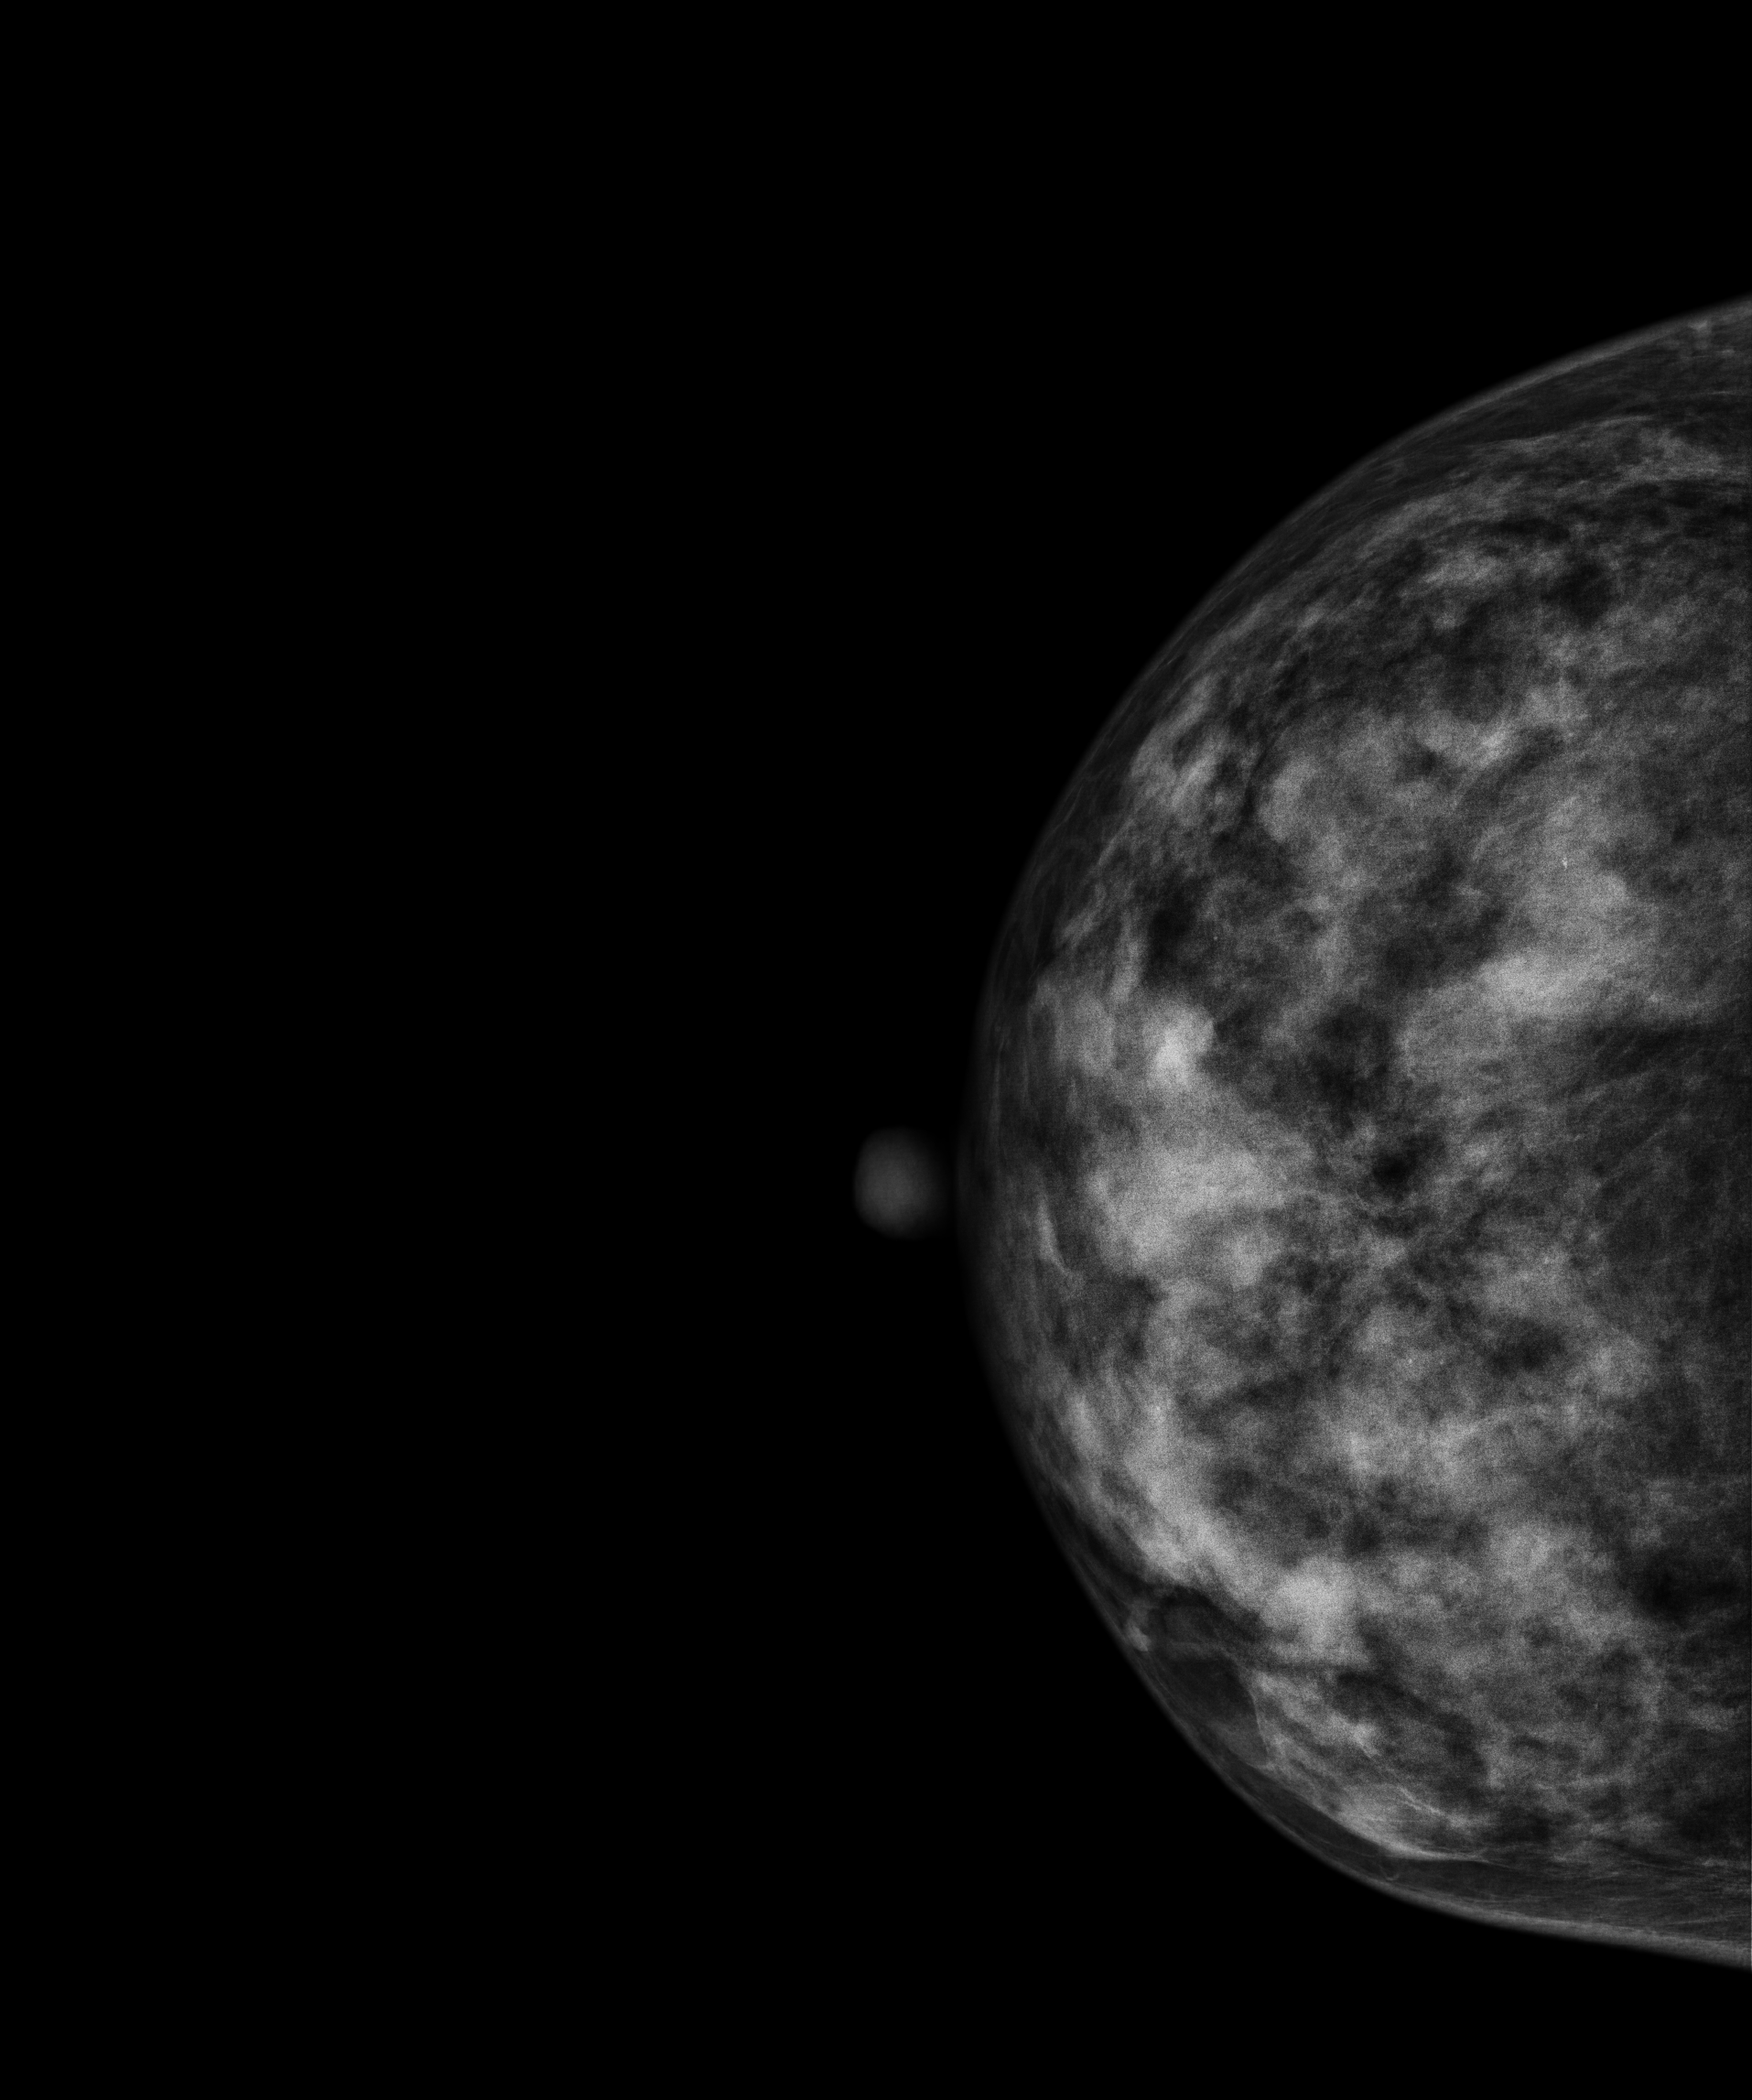
Mammogram, right breast, cranio-caudal view. 46-year-old patient.
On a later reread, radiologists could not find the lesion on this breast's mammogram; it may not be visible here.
This breast has a mass and calcifications, biopsy-confirmed benign.